Left-breast mammogram, CC. 43 y/o patient.
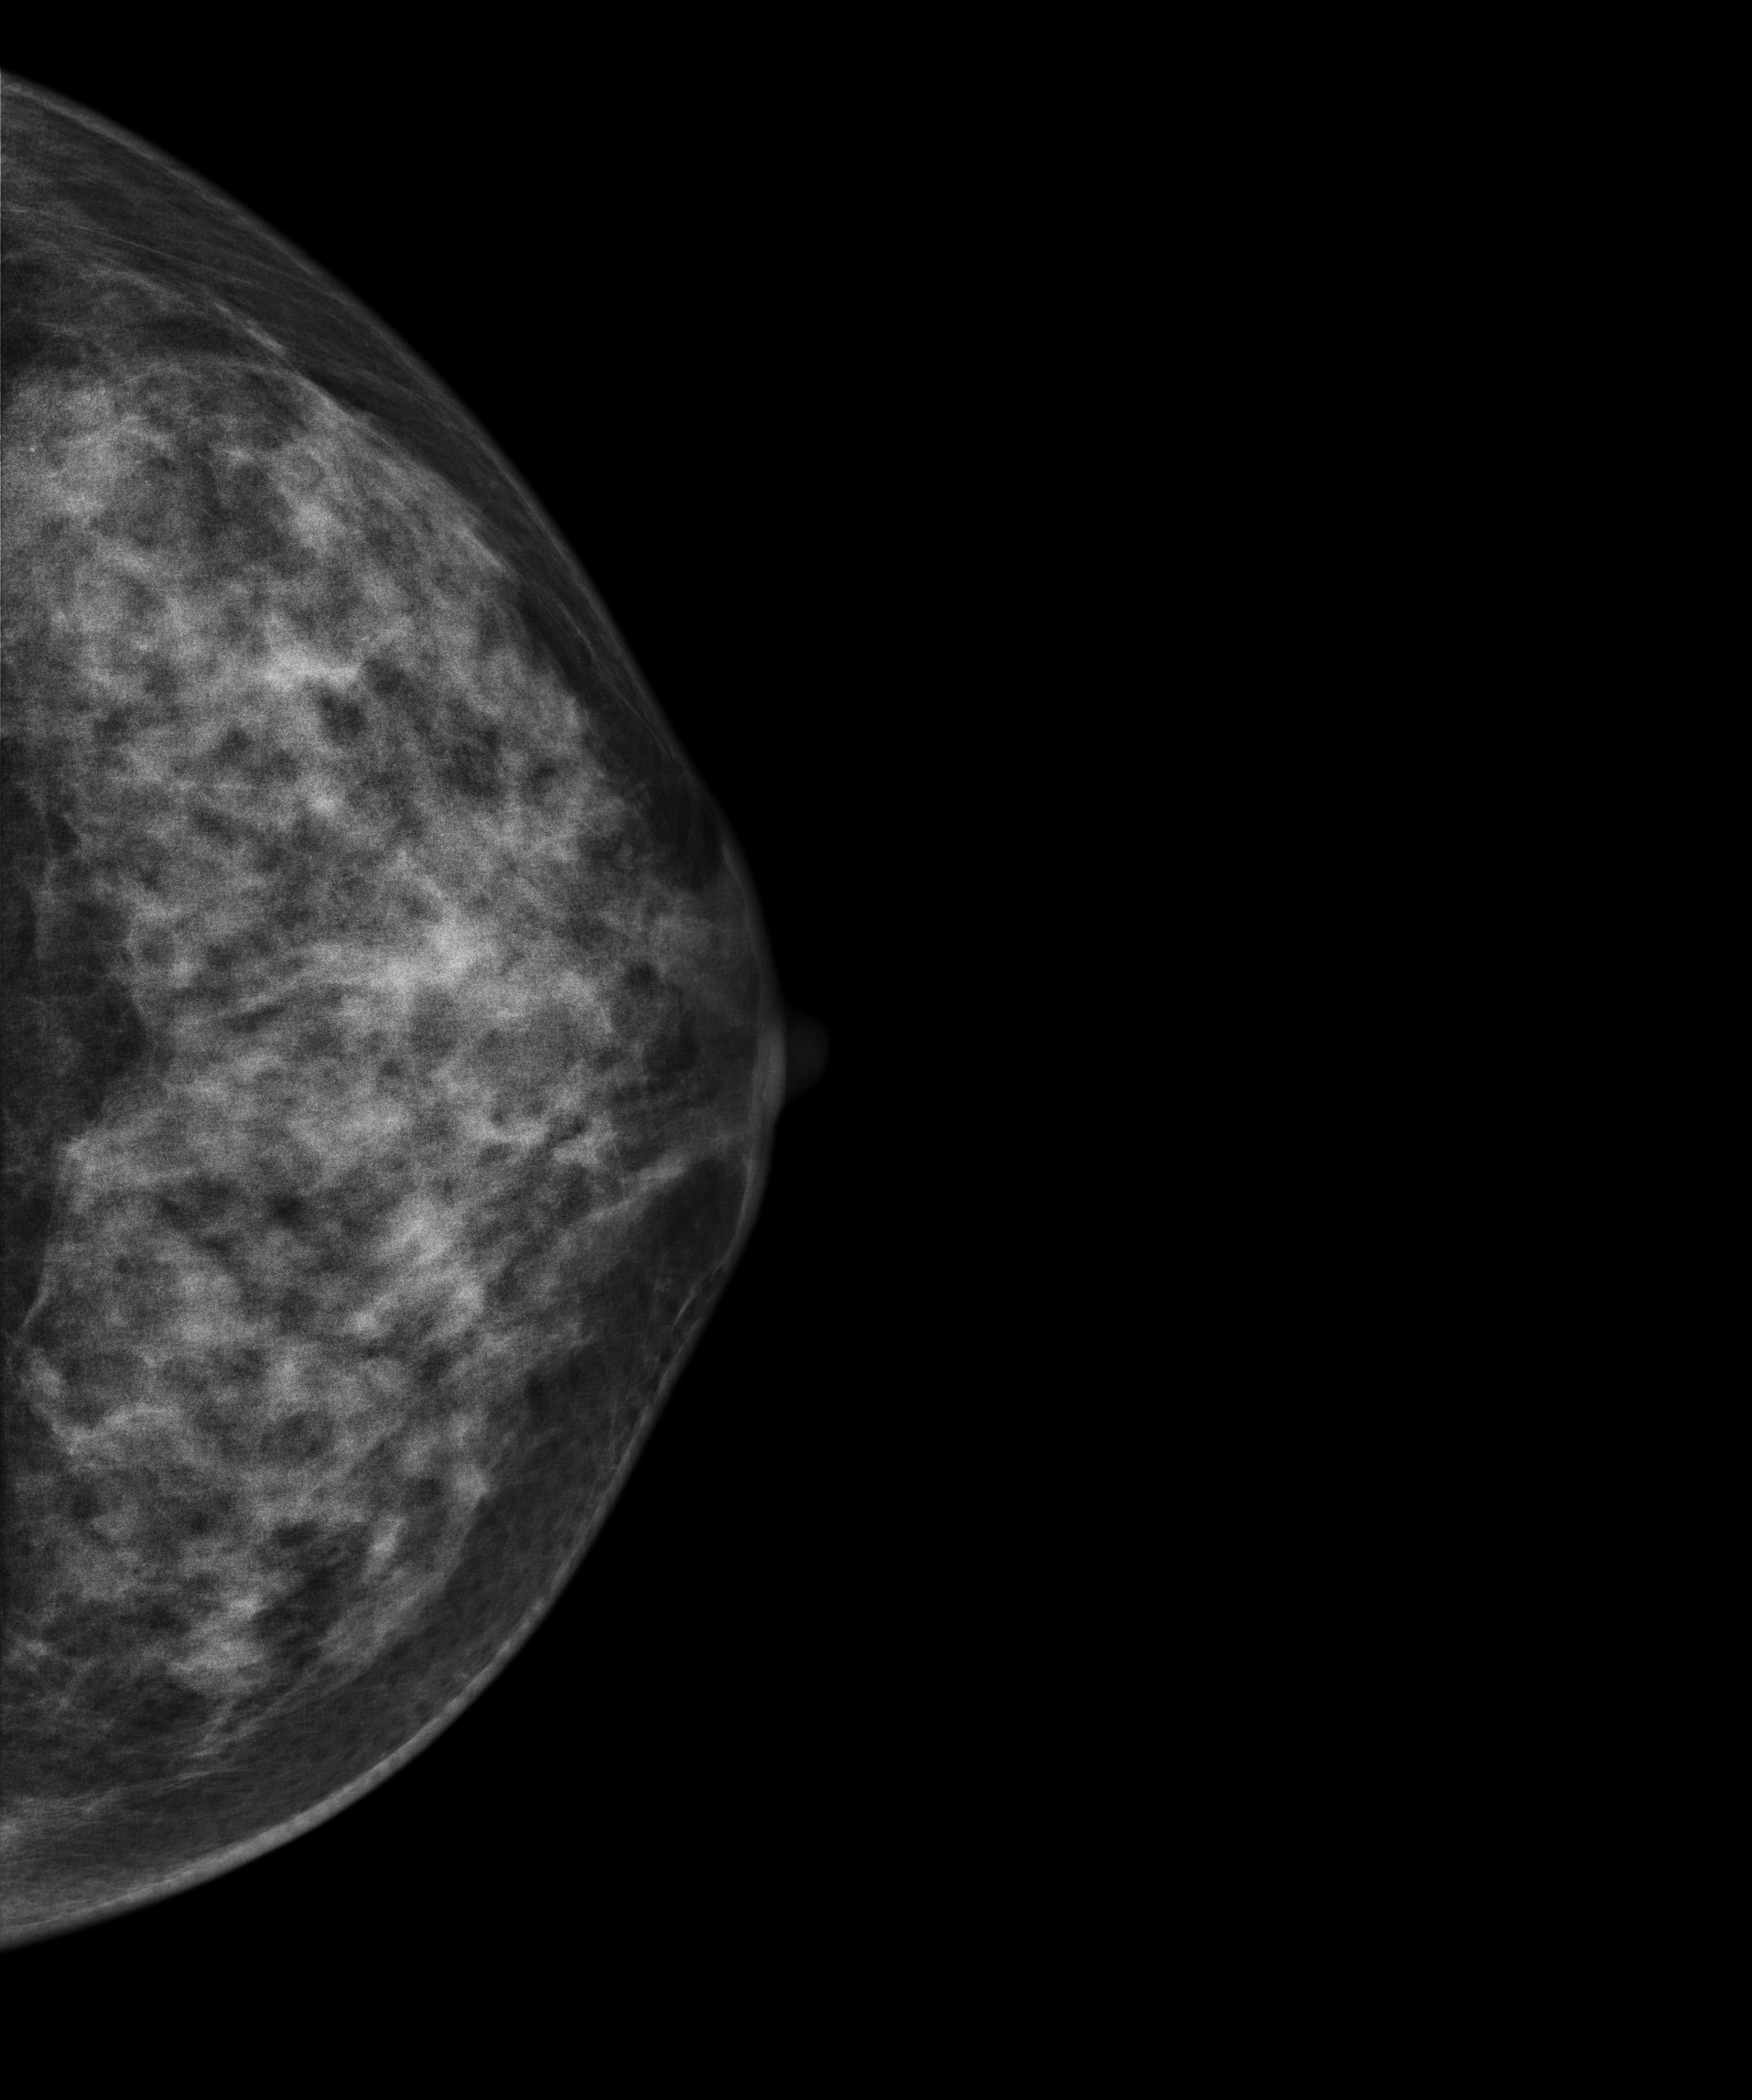
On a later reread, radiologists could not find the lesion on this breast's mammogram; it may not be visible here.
This breast has a mass, biopsy-confirmed malignant.